Digital mammography. Right breast, medio-lateral oblique projection. Patient age 58.
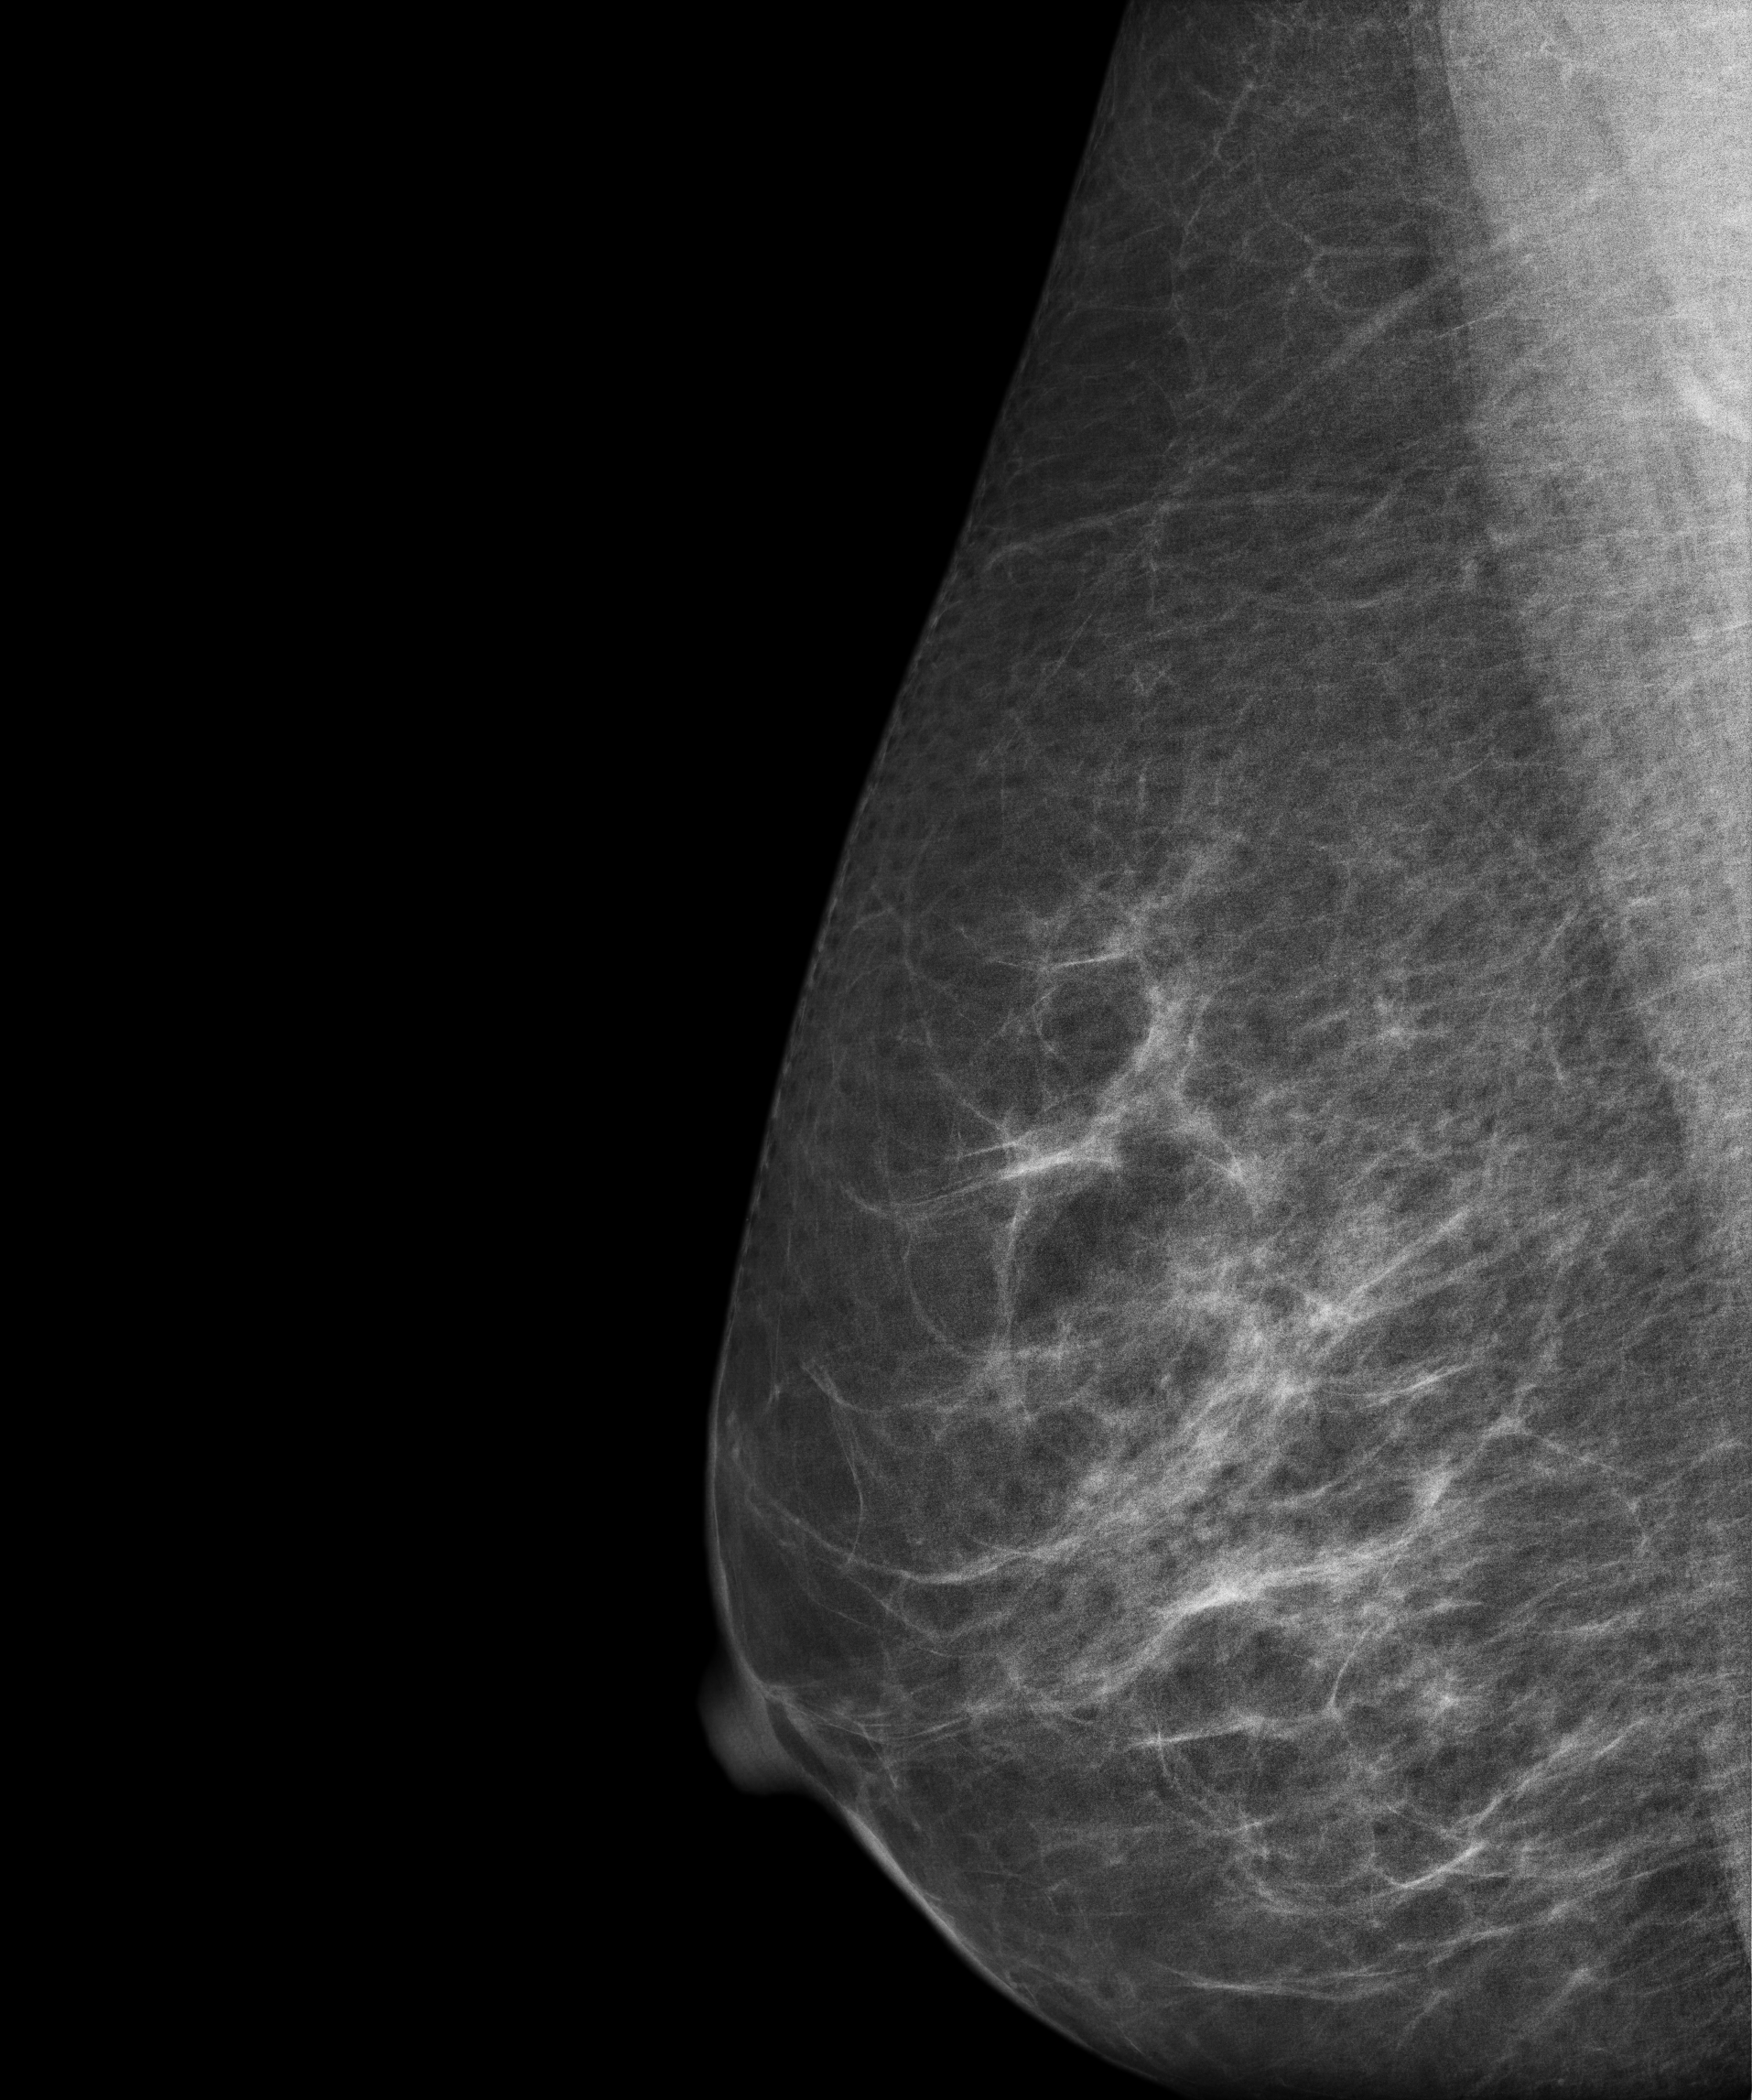
Contralateral breast — no documented abnormality on this side.